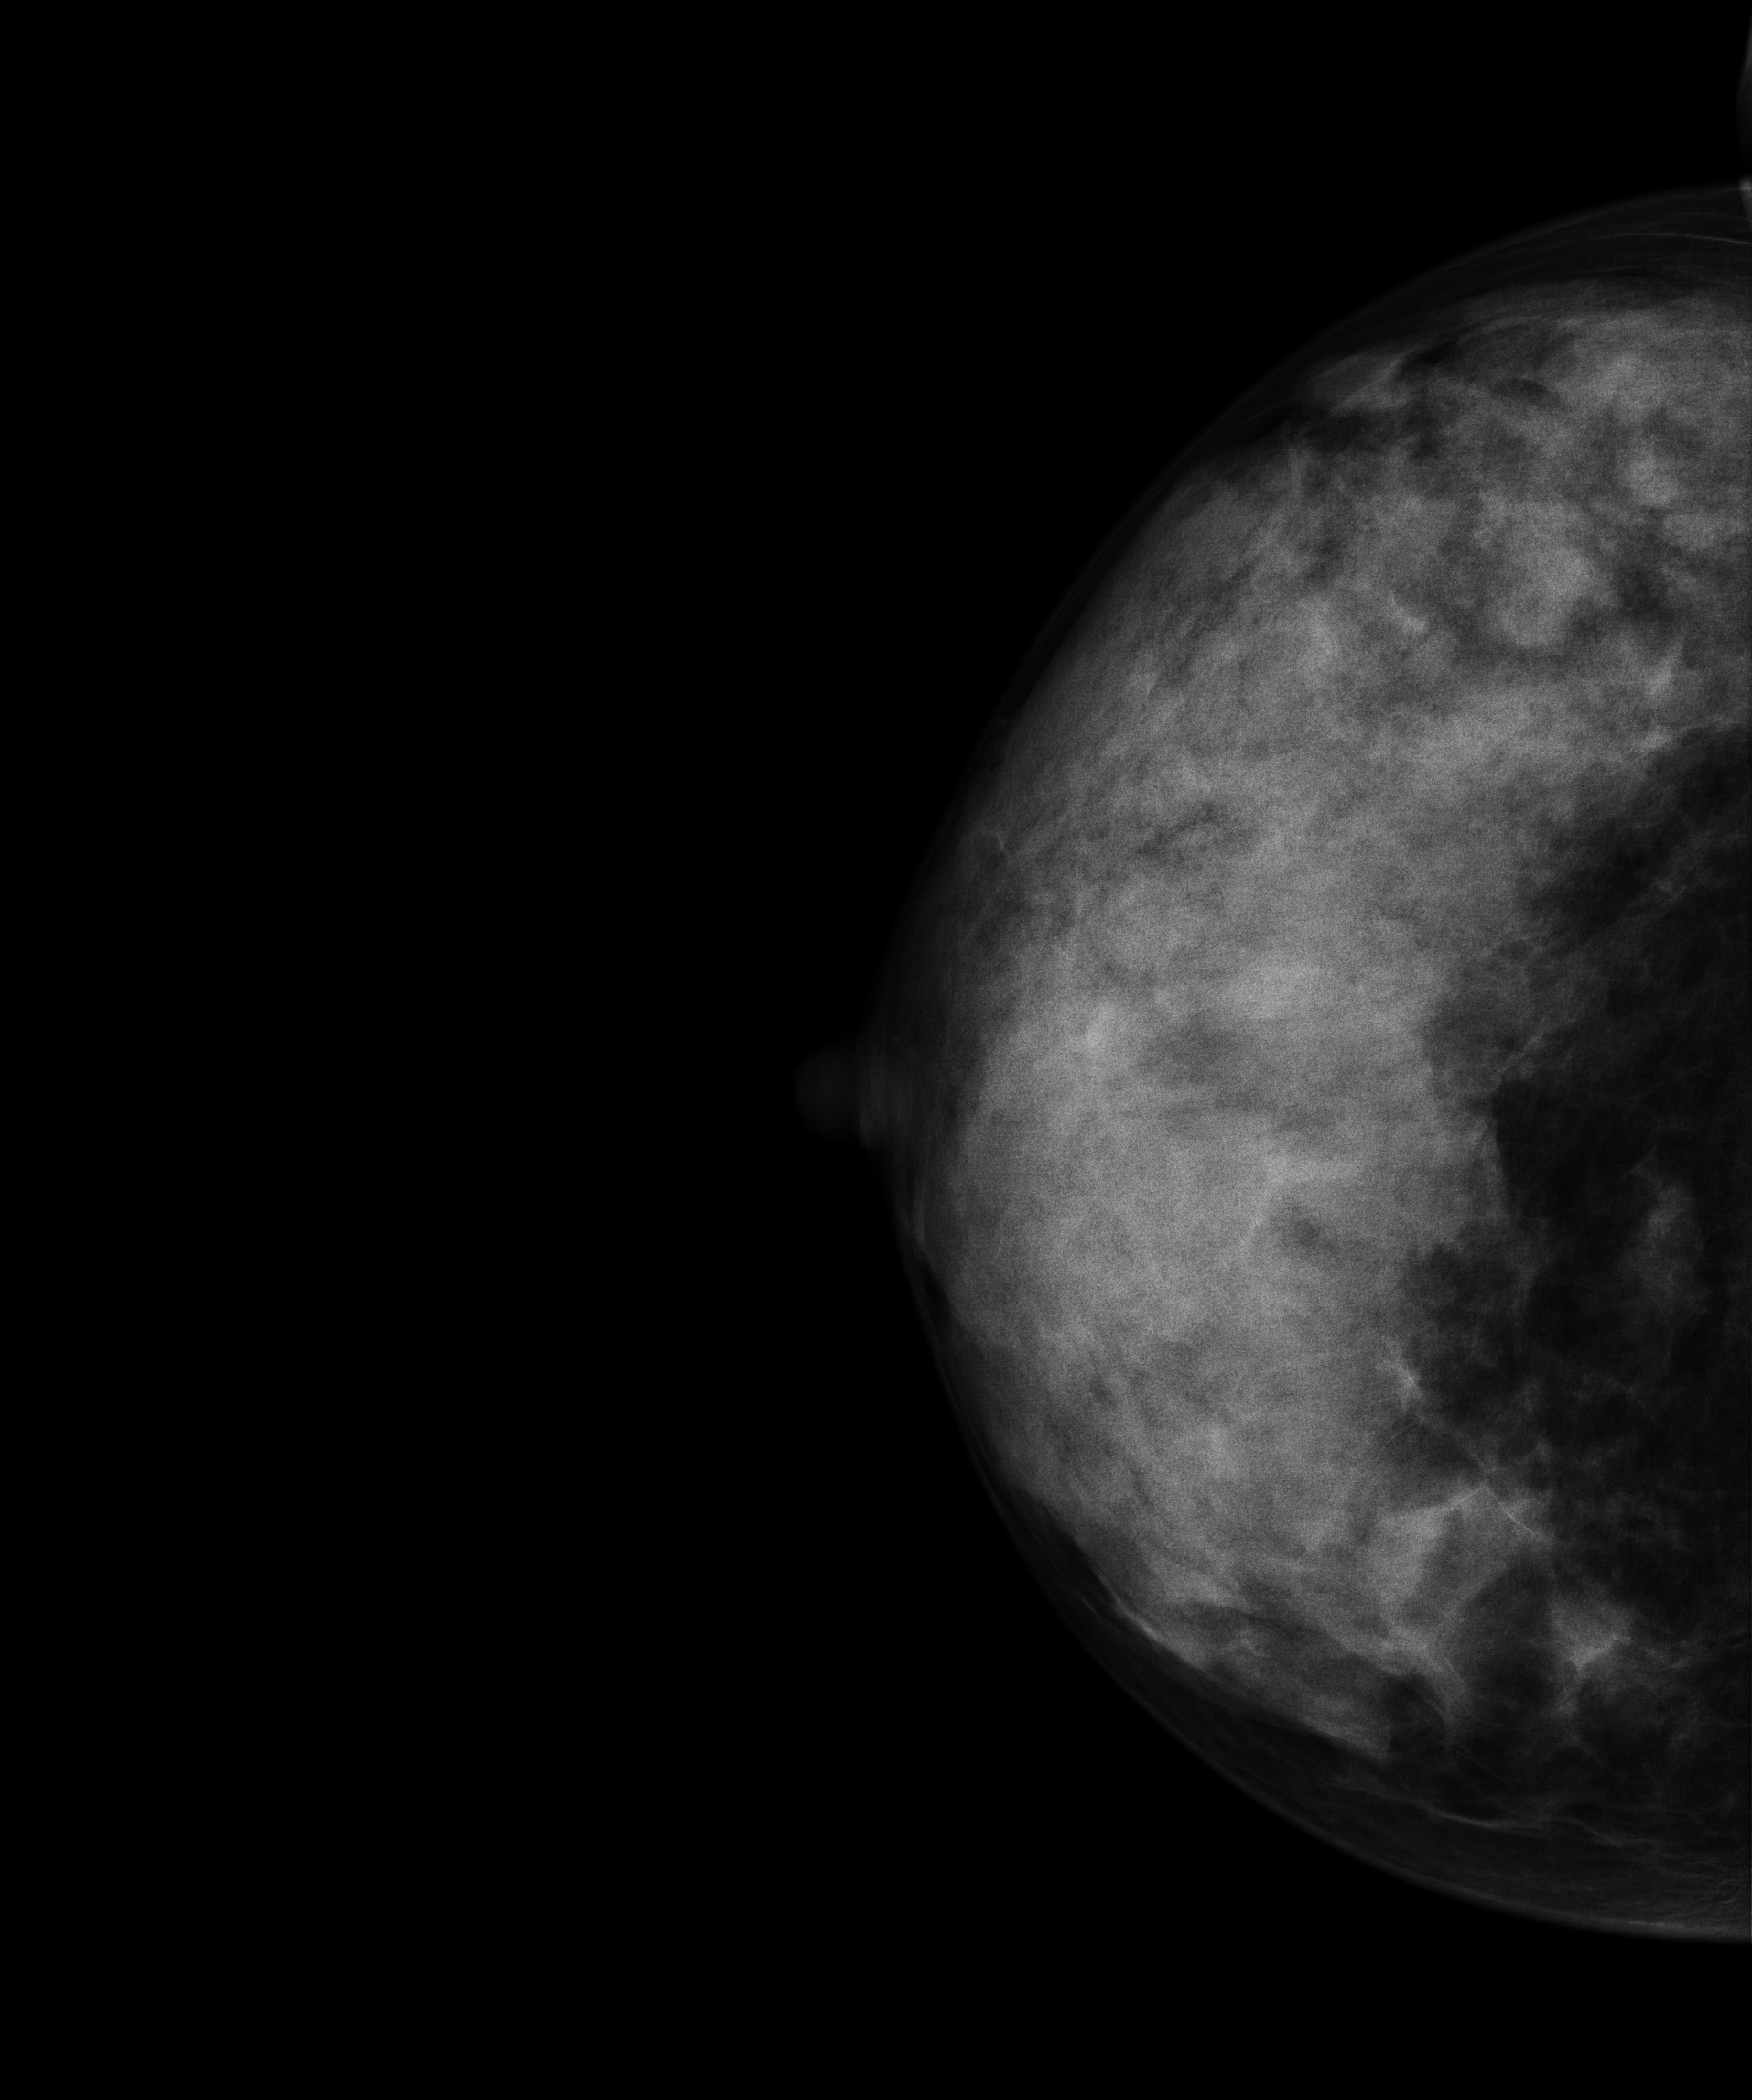
Mammogram, right breast, CC view. Patient age 44.
Contralateral breast — no documented abnormality on this side.